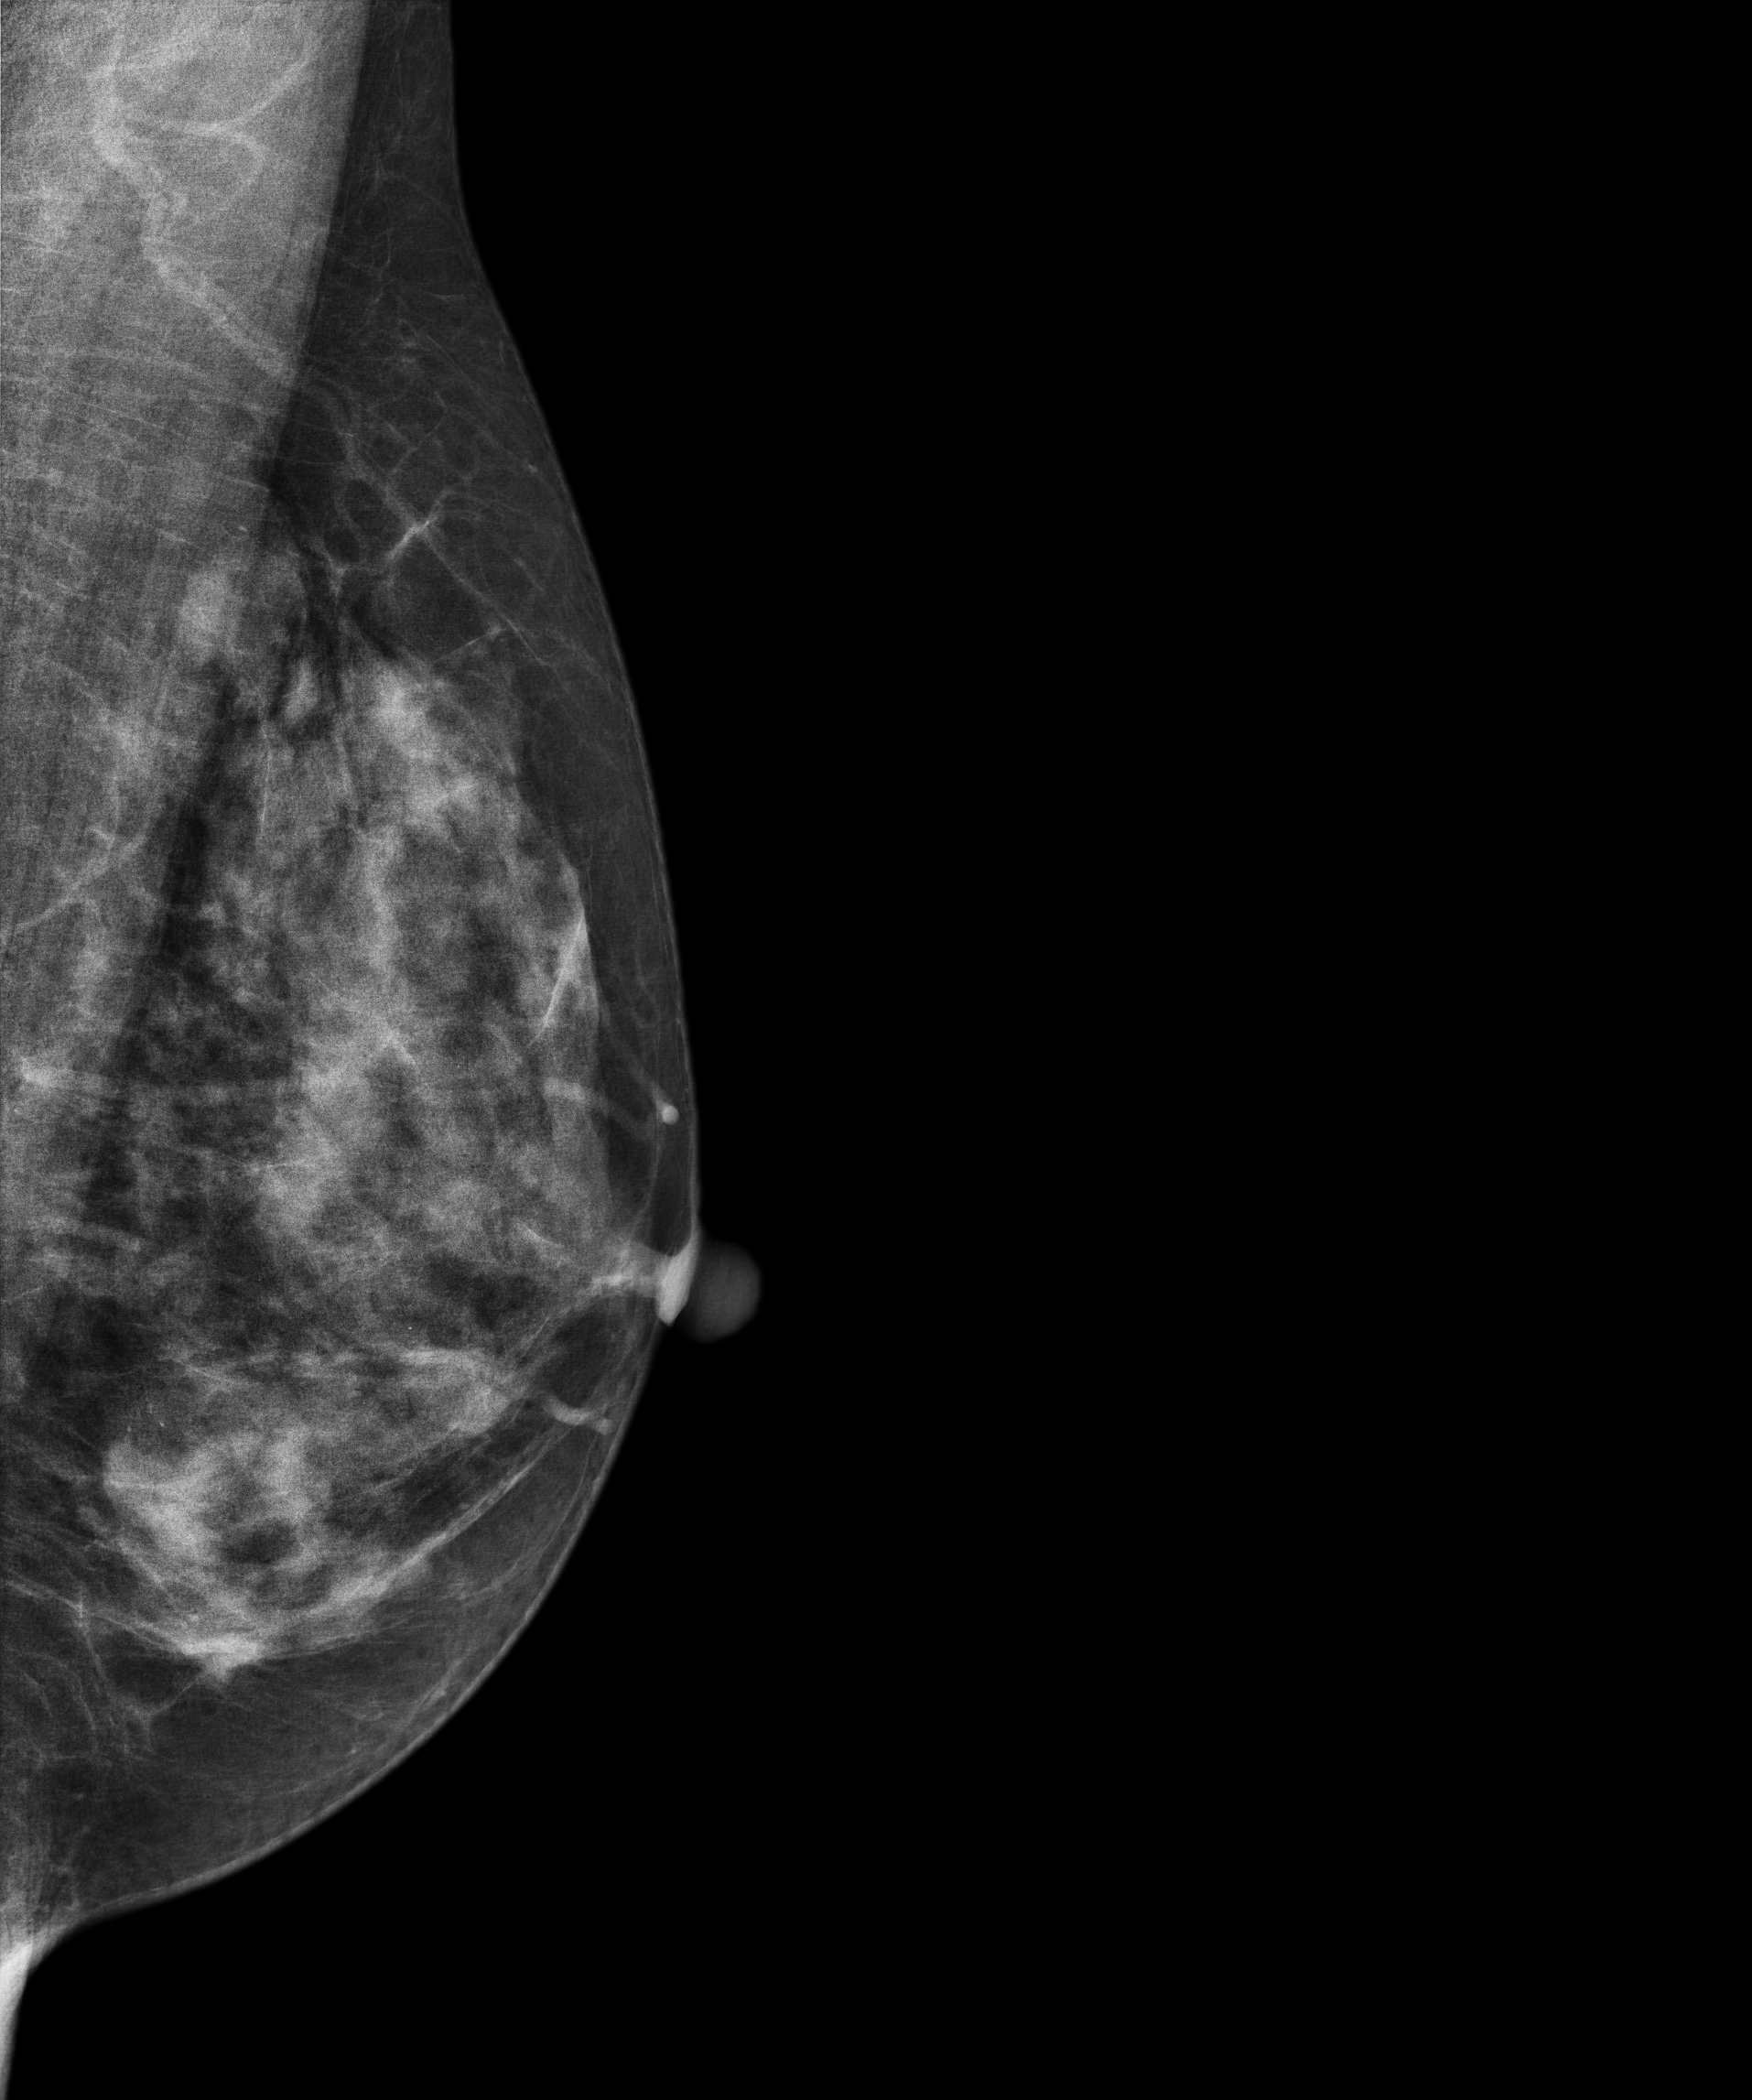
Digital mammography. Left breast, medio-lateral oblique projection. 36-year-old patient.
Contralateral breast — no documented abnormality on this side.